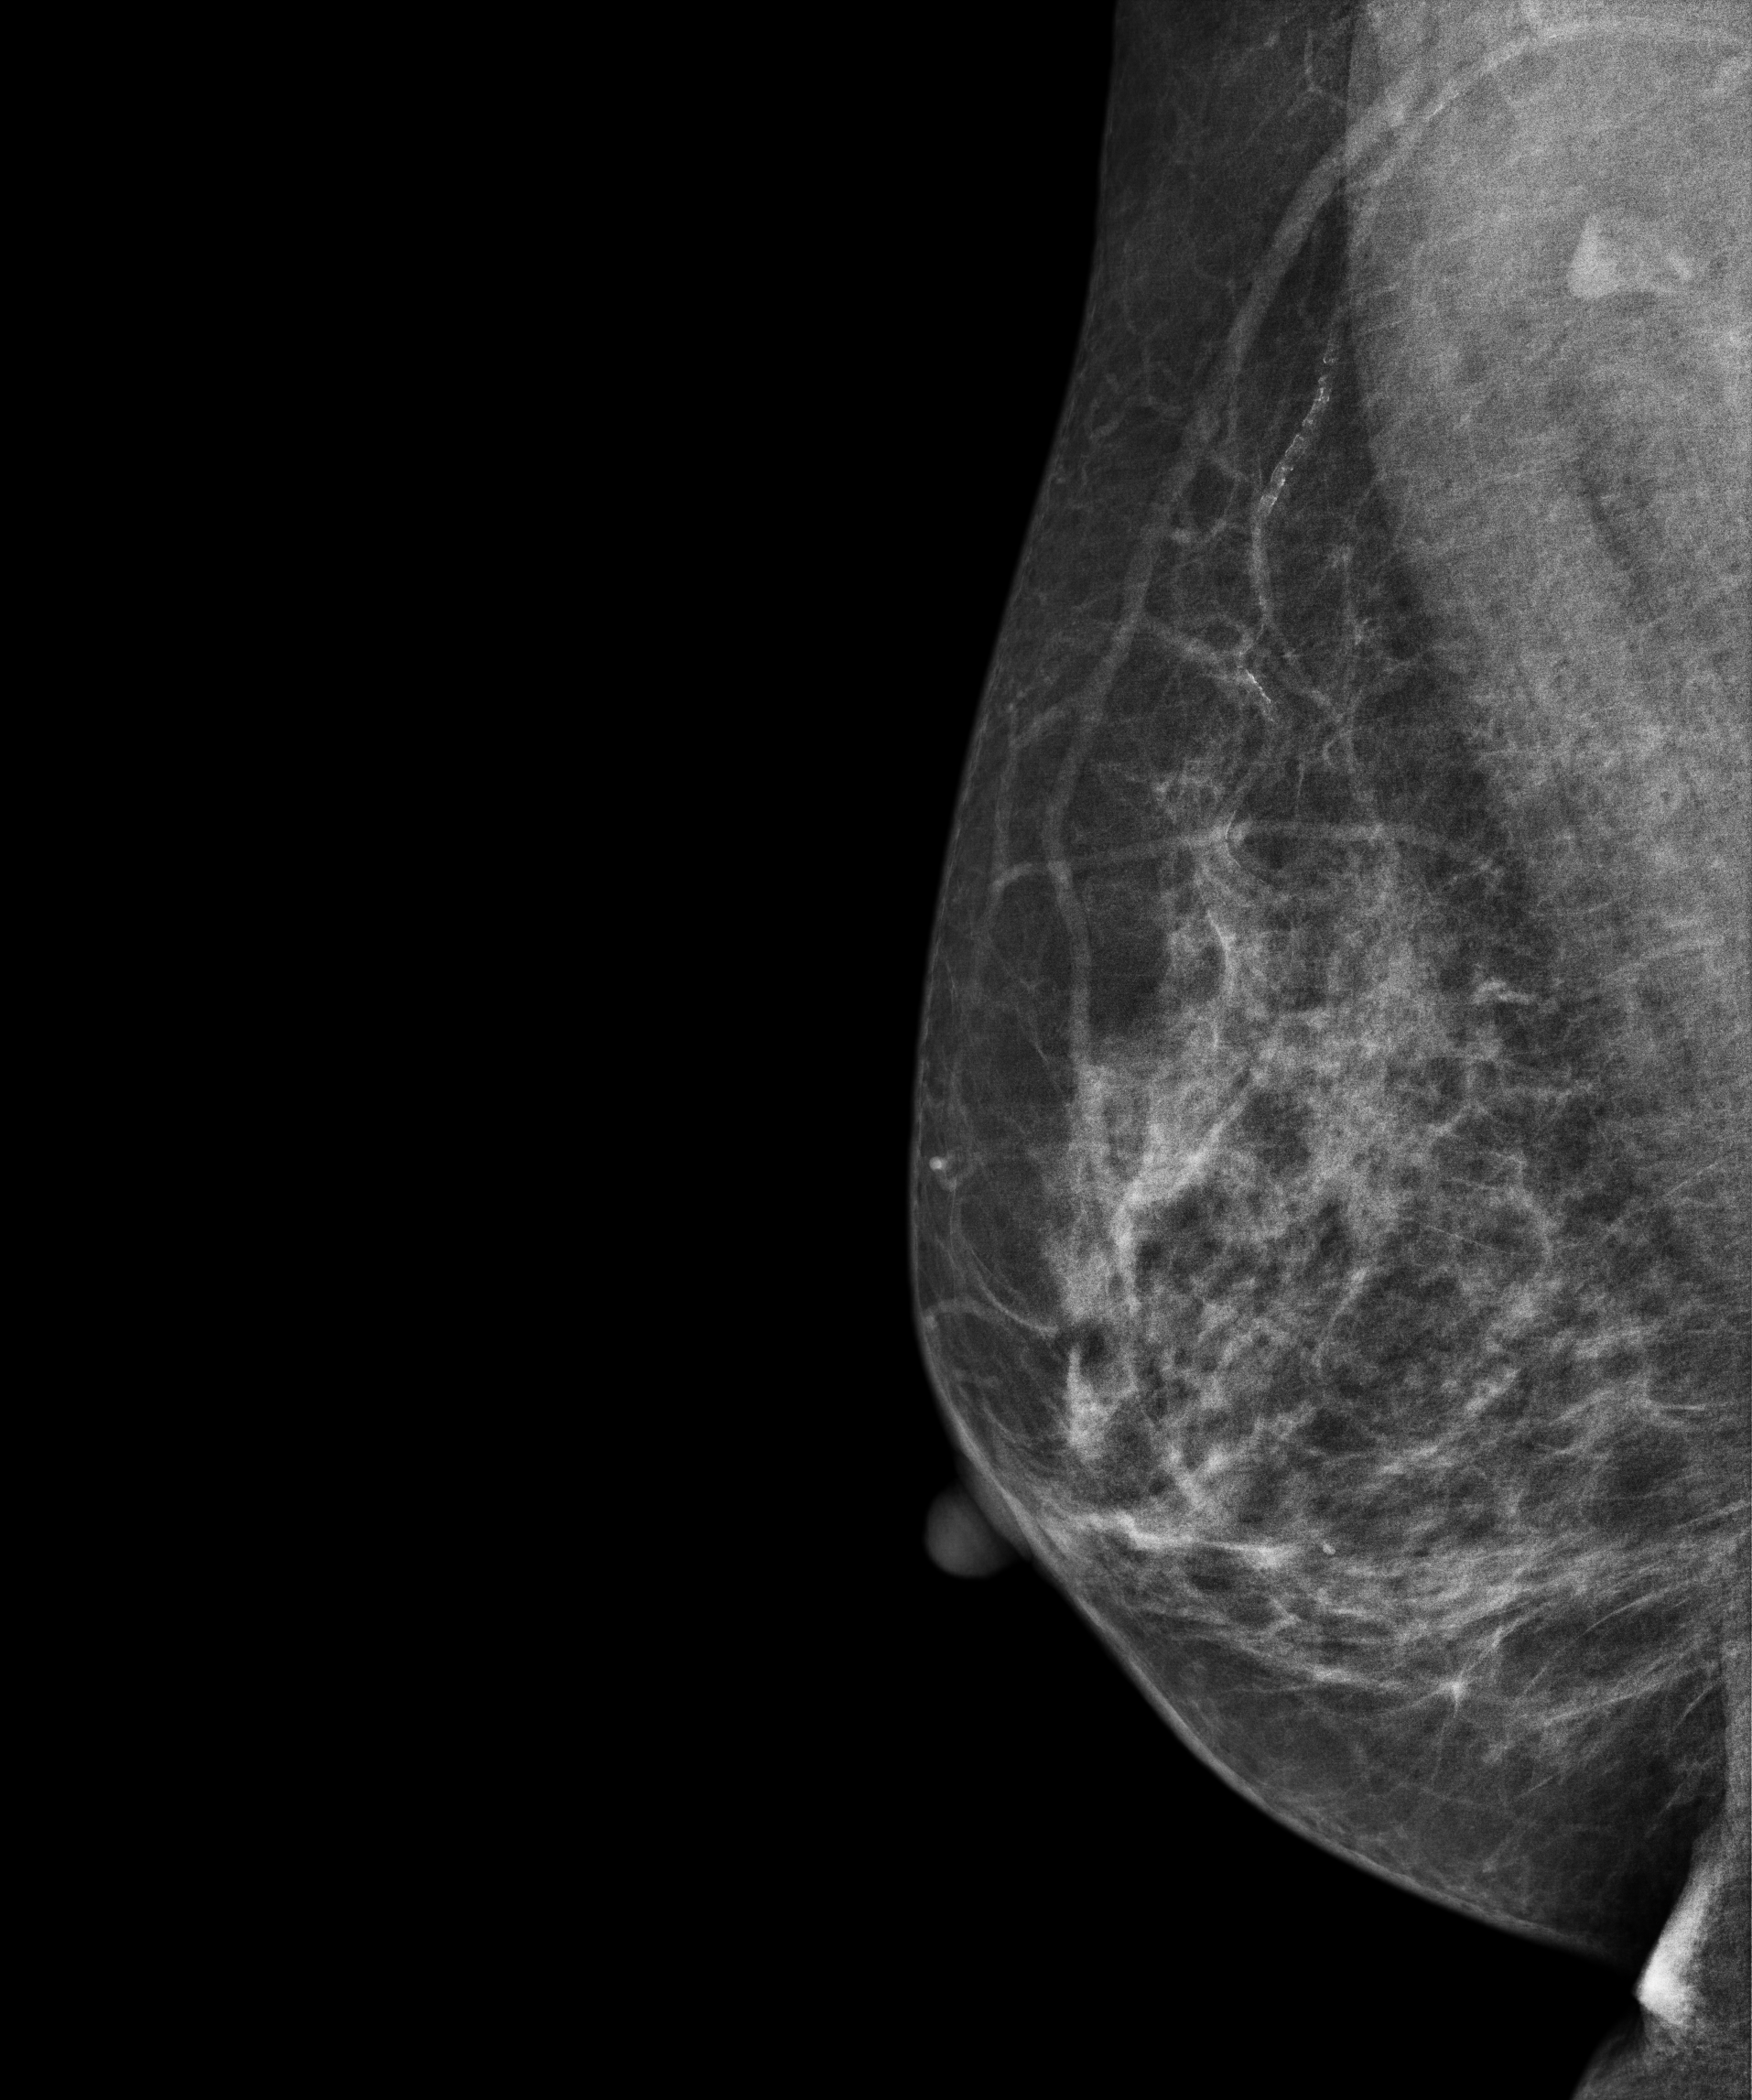
Mammogram, right breast, medio-lateral oblique view. 66 y/o patient.
Contralateral breast — no documented abnormality on this side.